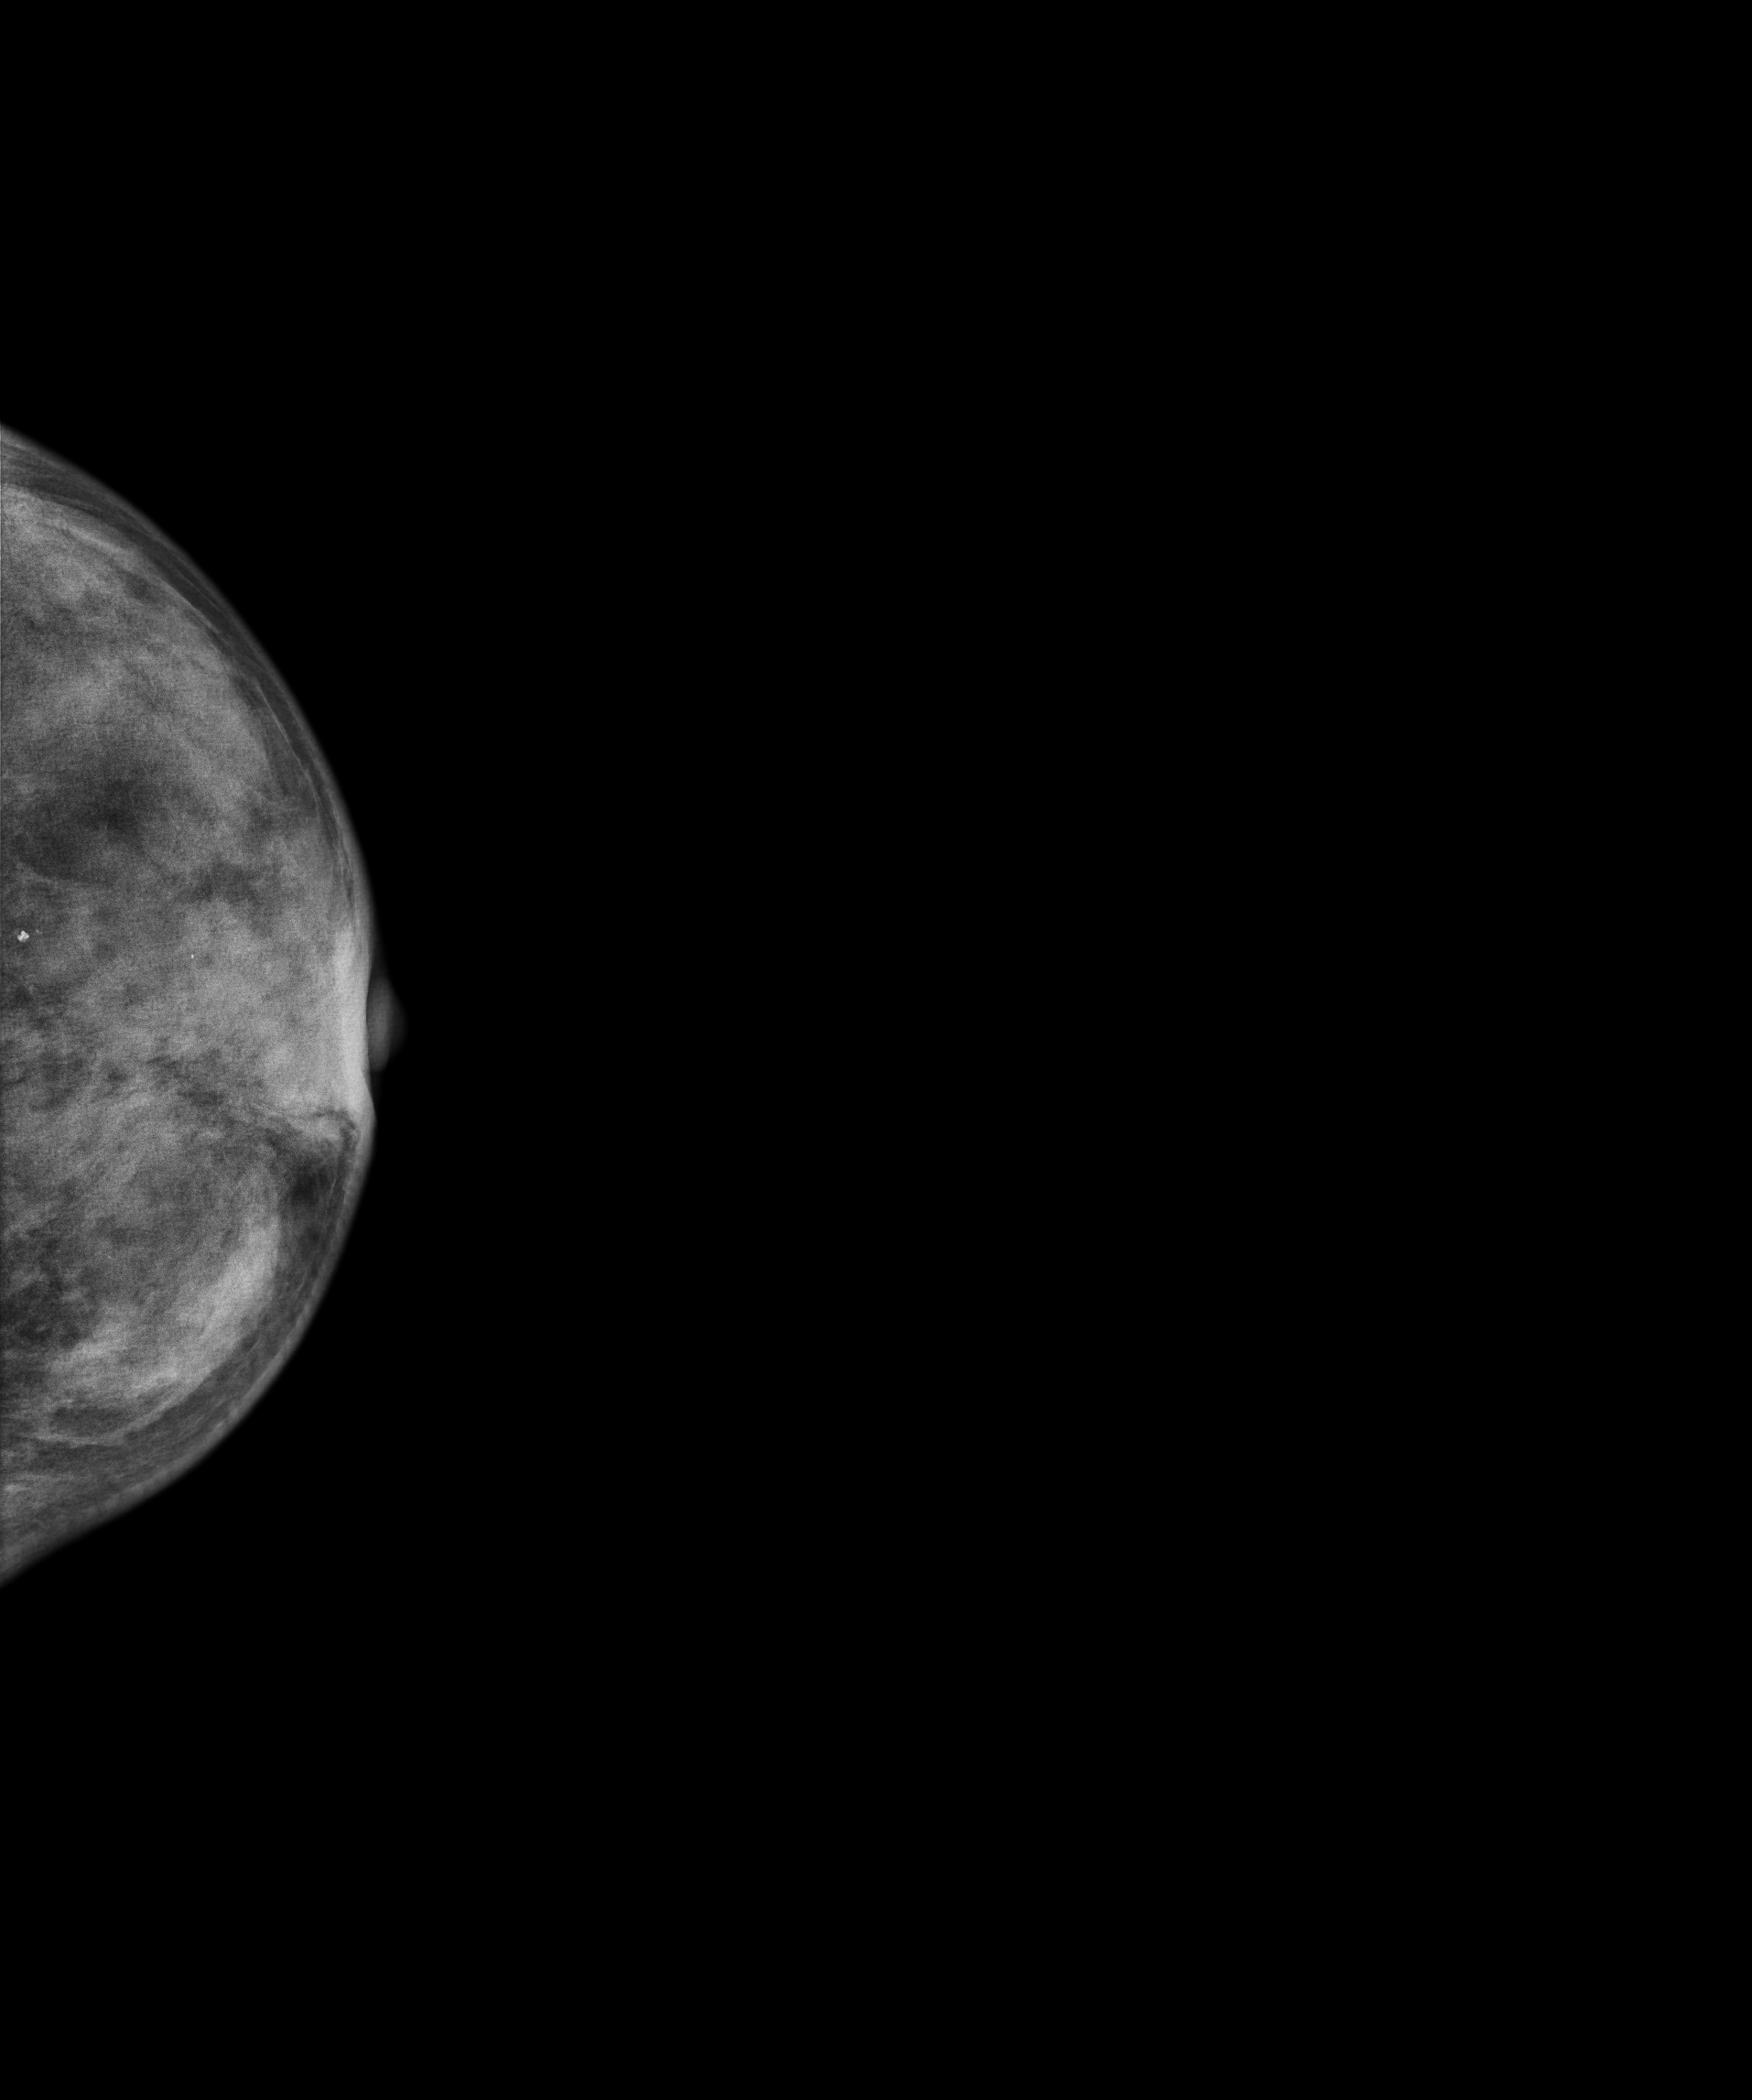
CC mammogram of the left breast. Patient age 24.
This breast has a mass, biopsy-proven benign.